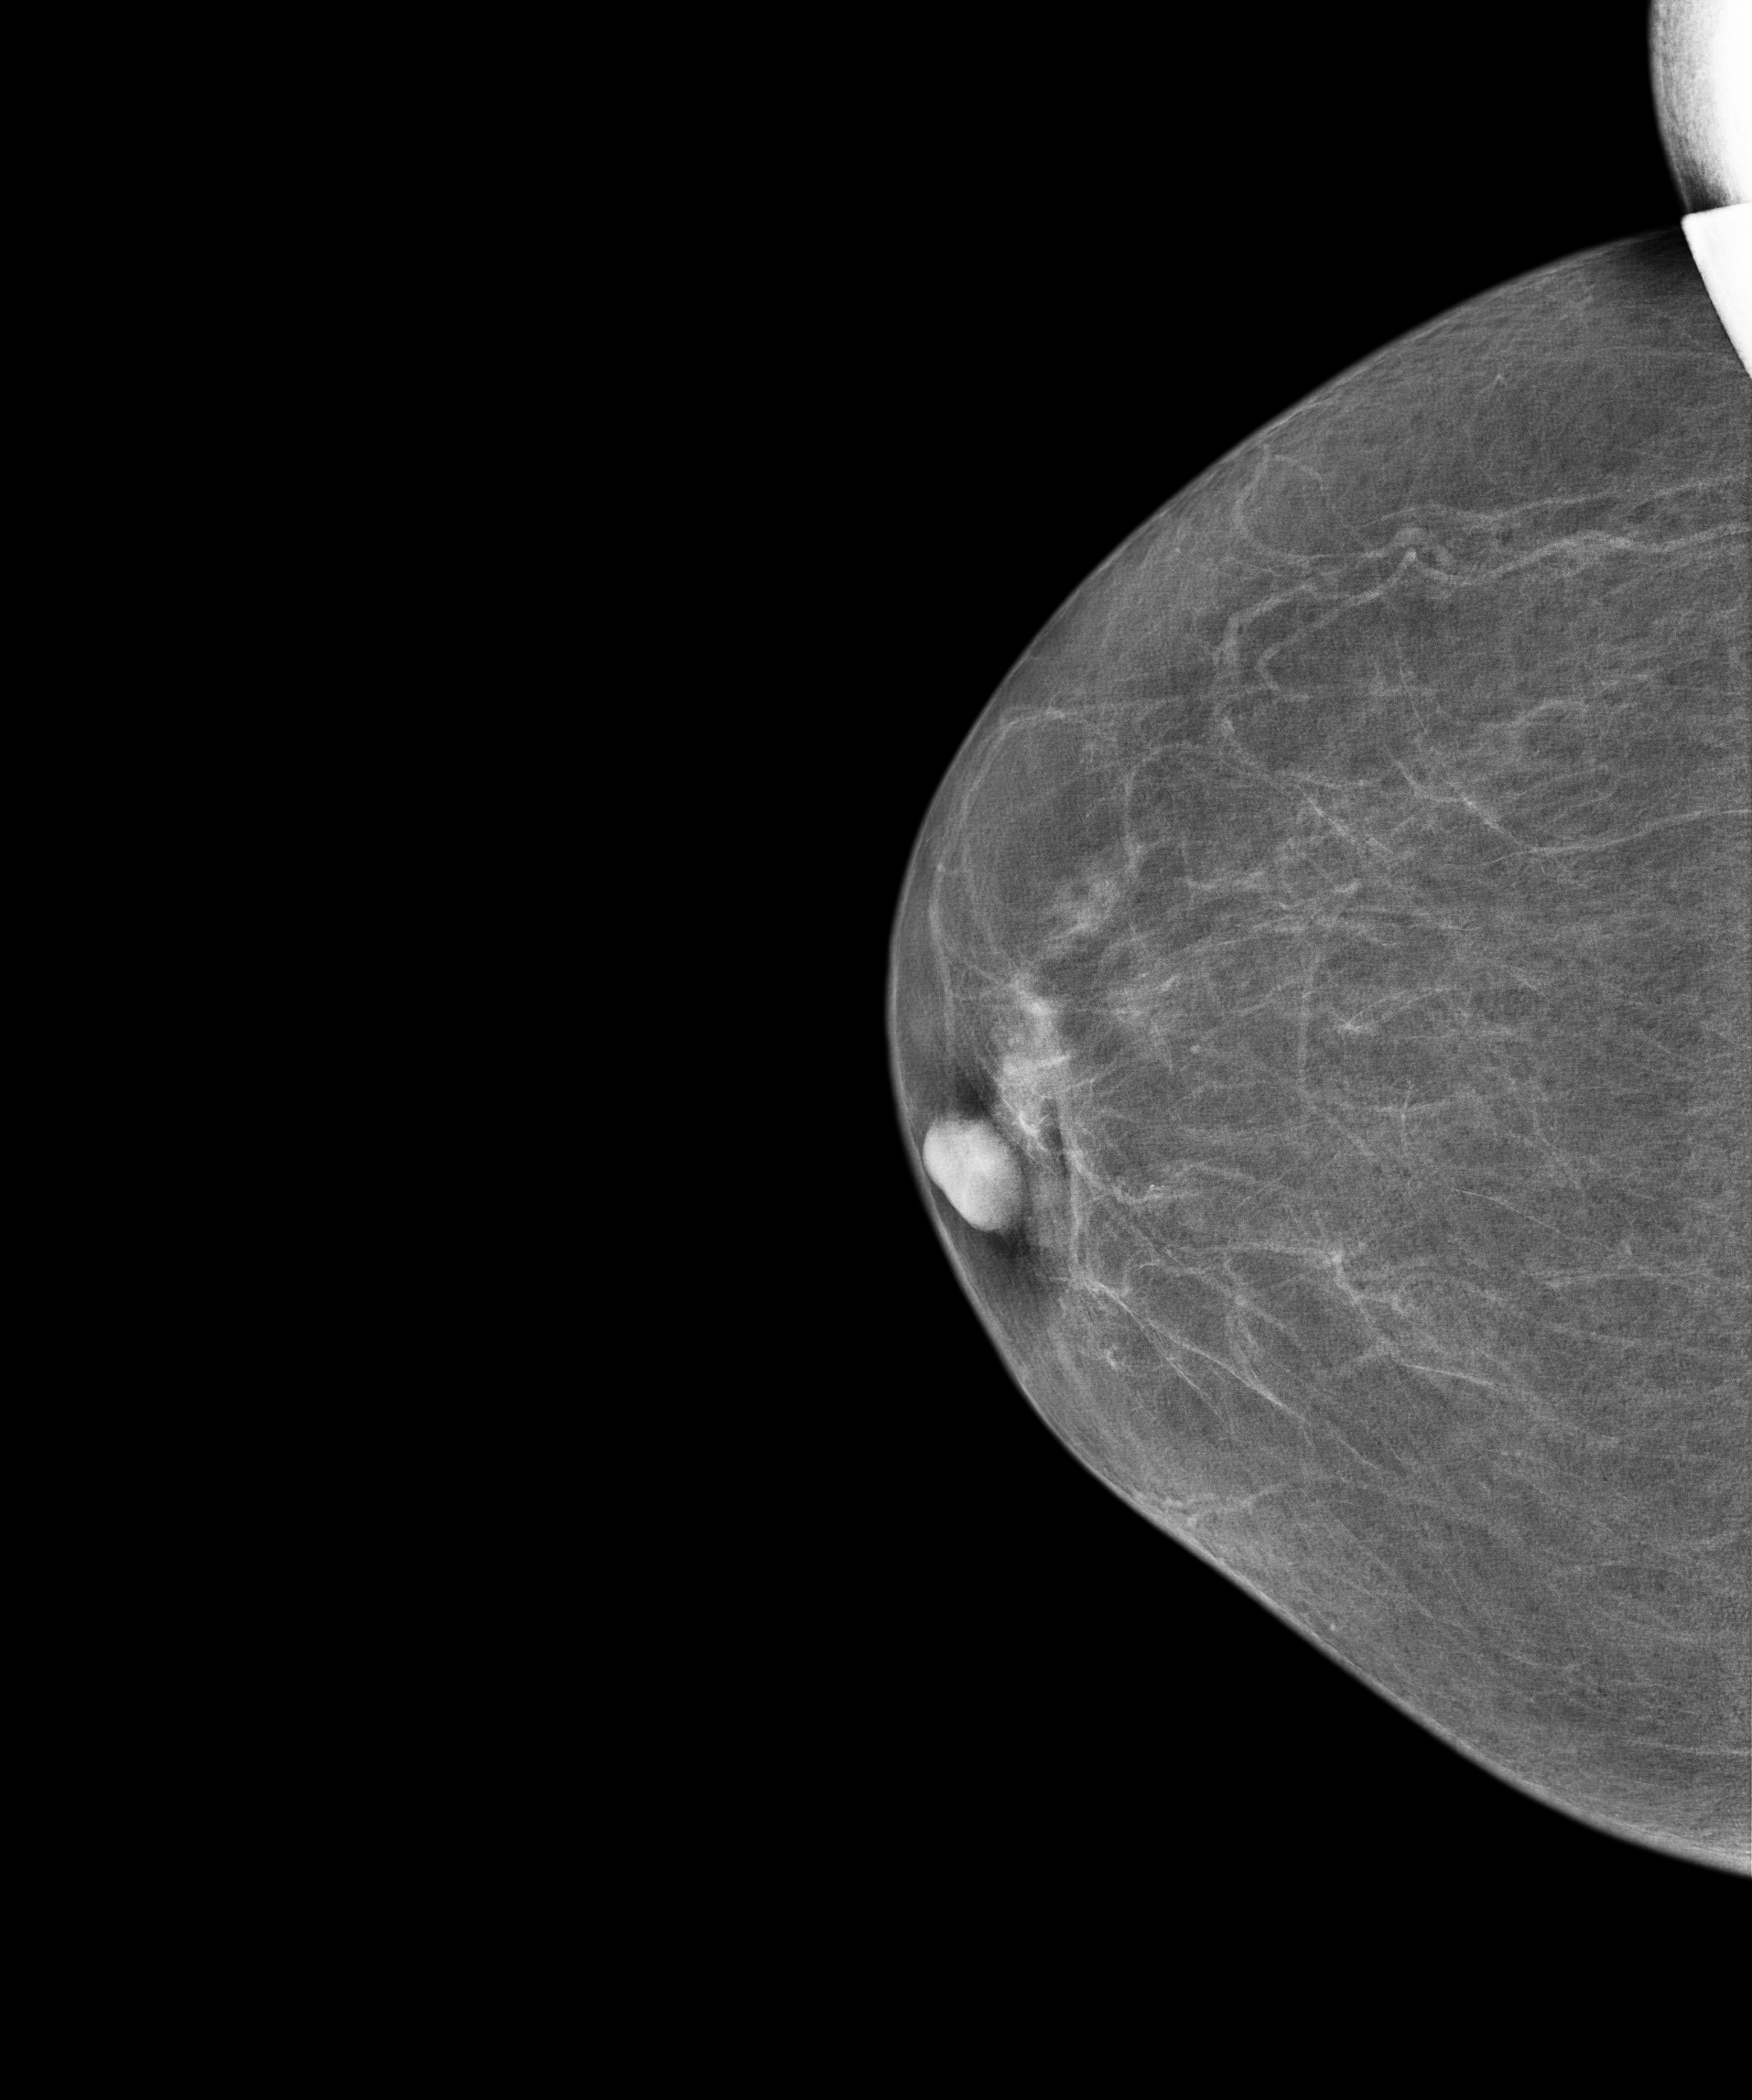
Mammogram, right breast, CC view. 73 y/o patient.
Contralateral breast — no documented abnormality on this side.